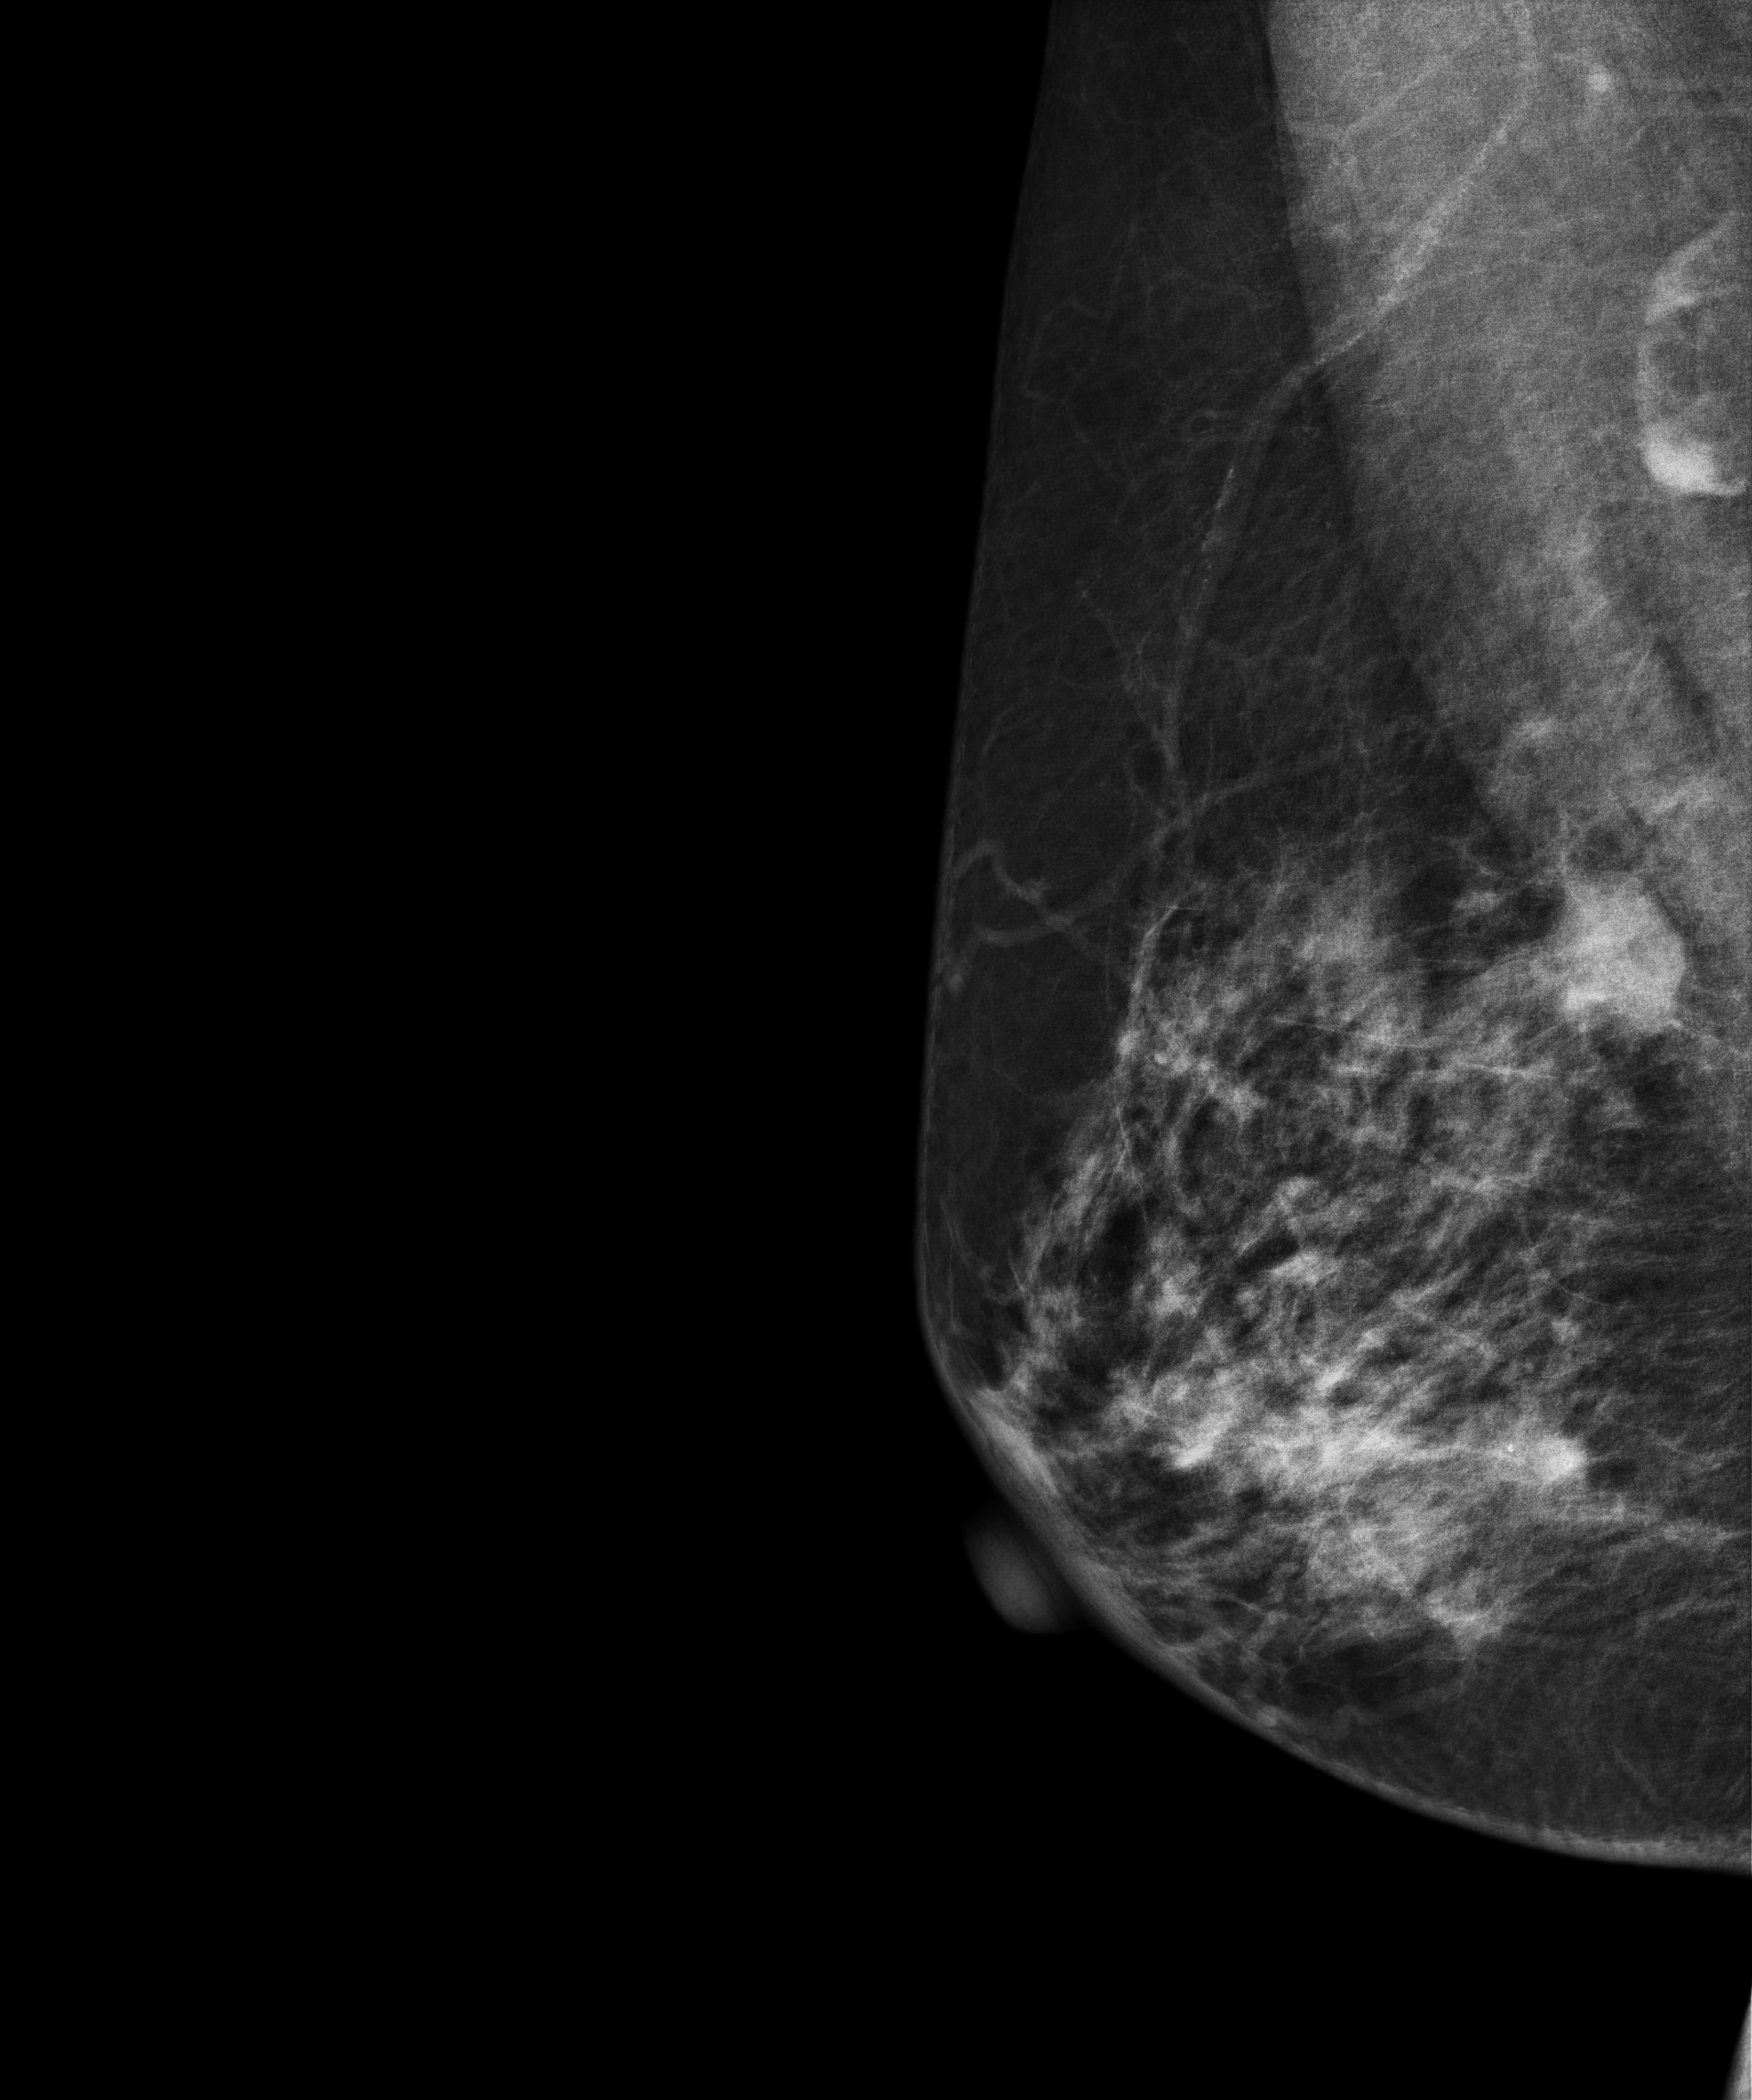
MLO mammogram of the right breast. 53-year-old patient.
This breast has a mass, biopsy-confirmed malignant. Molecular subtype: luminal A.